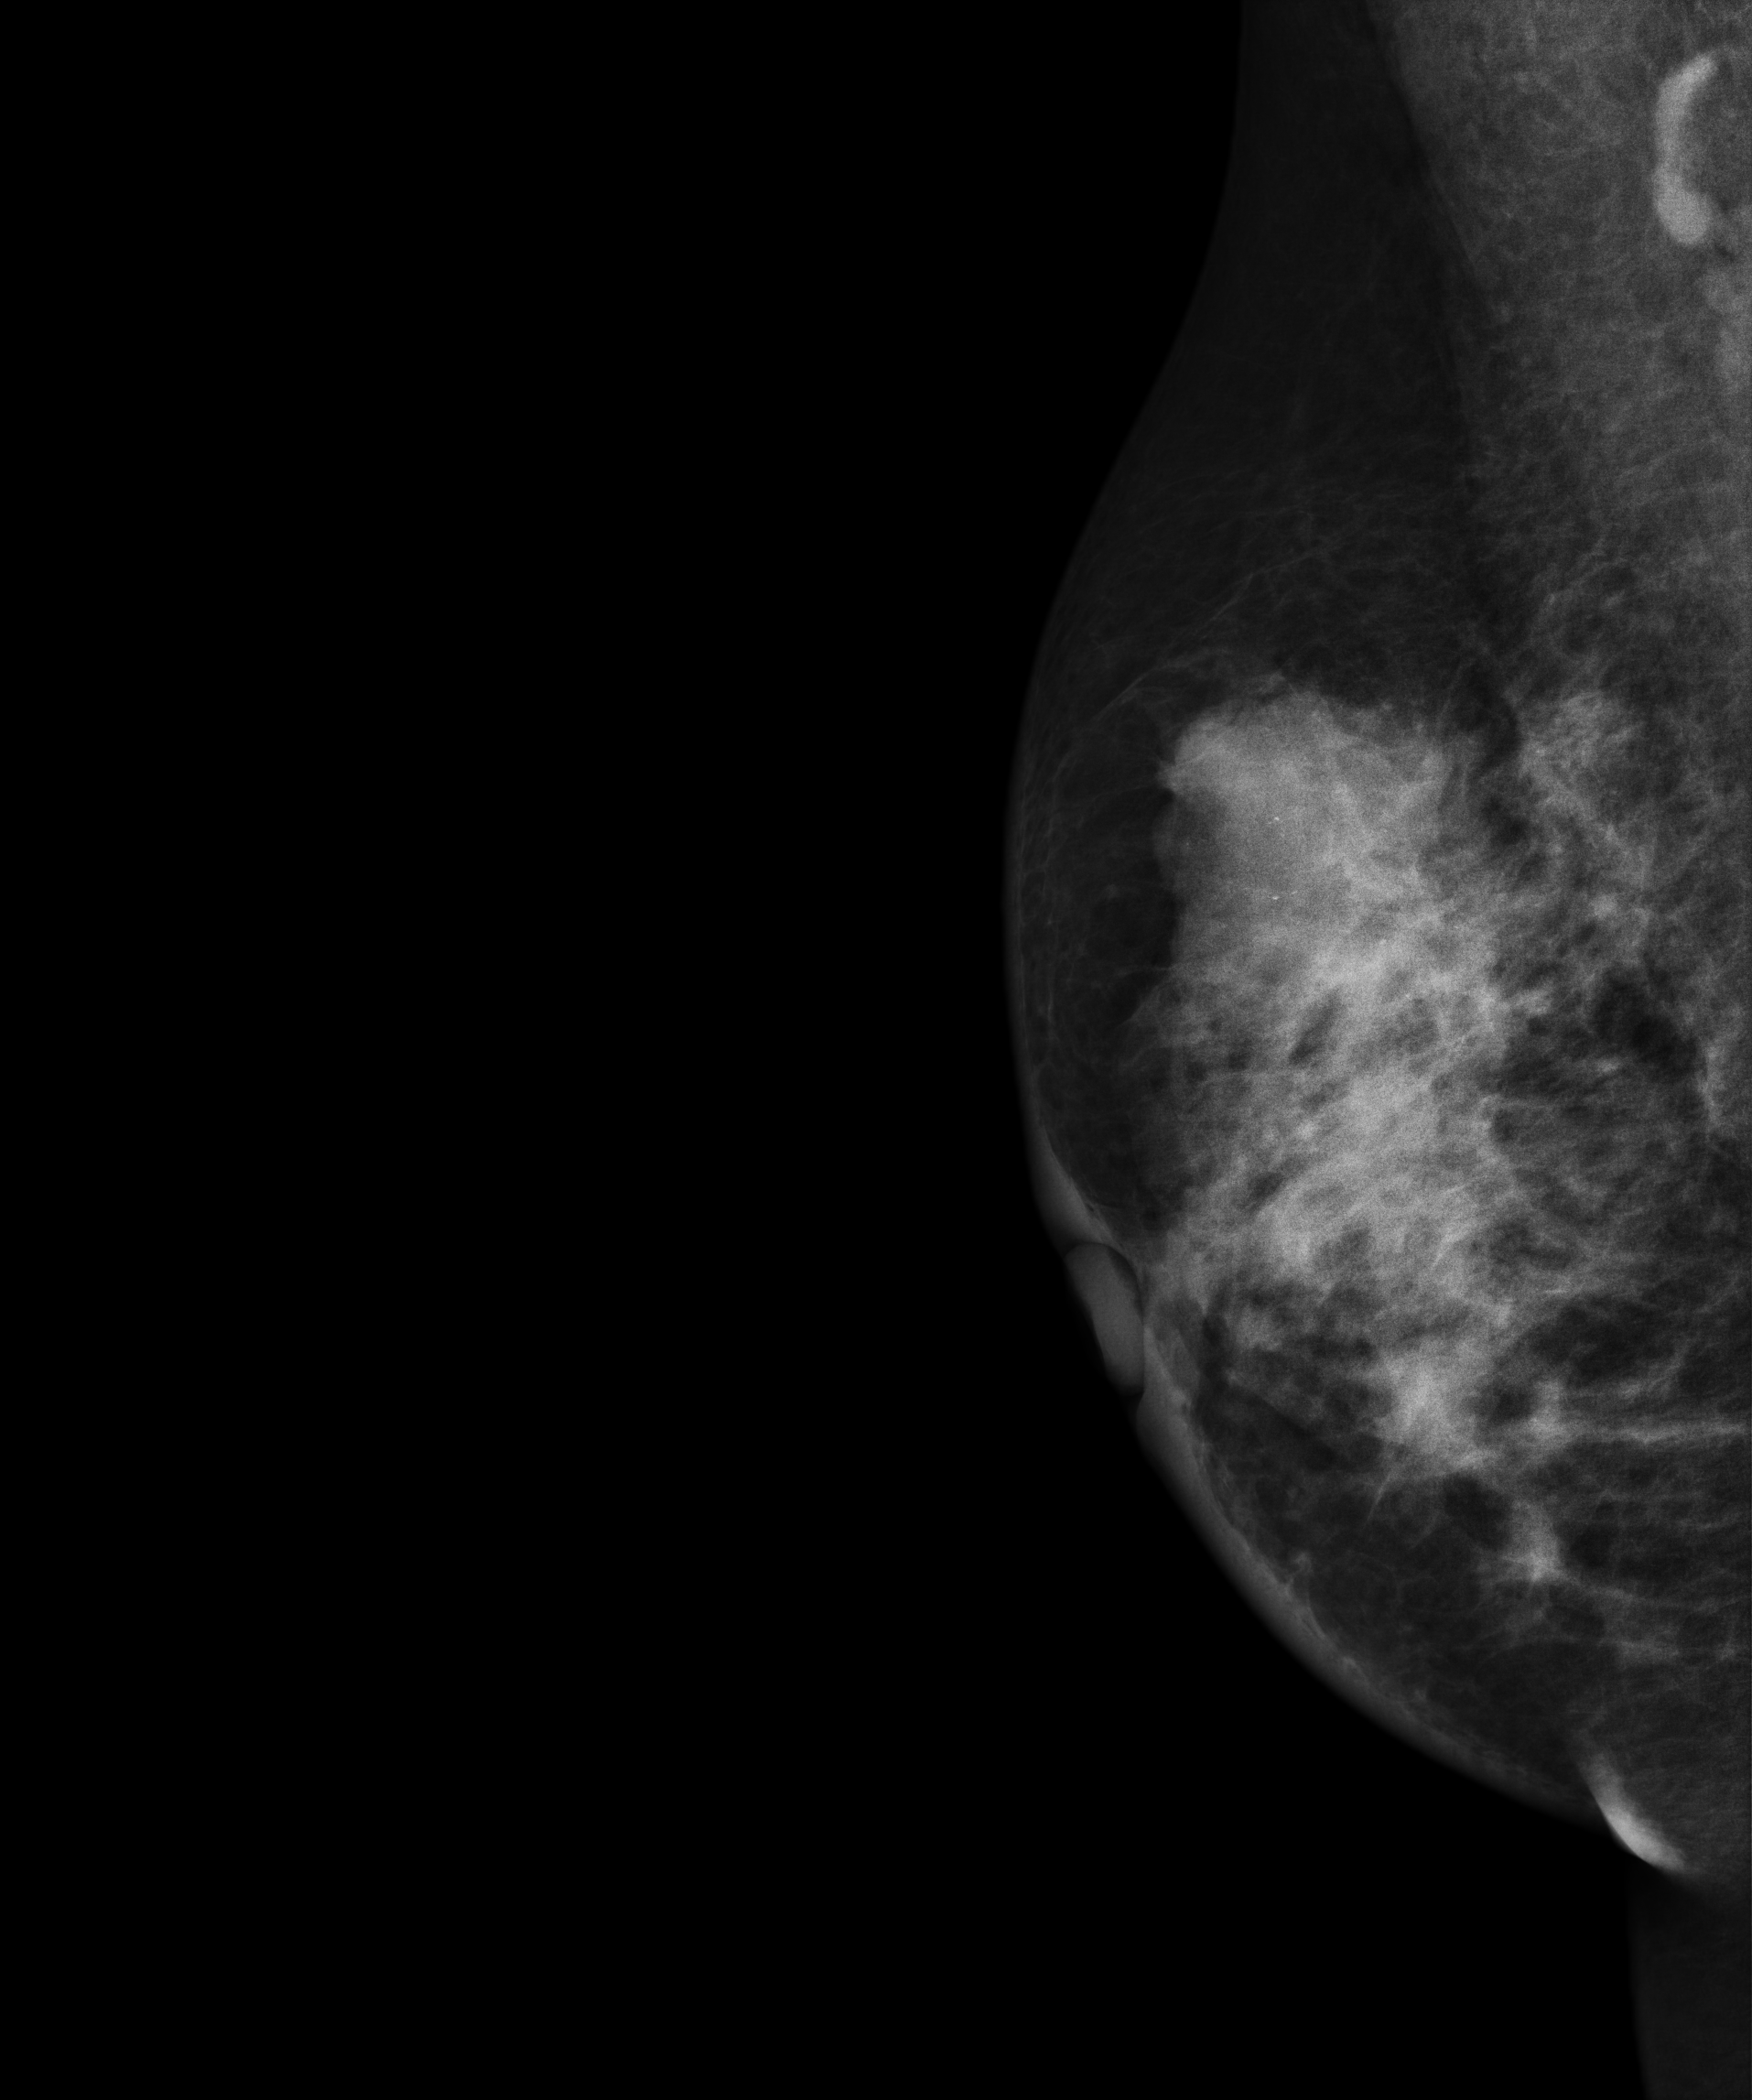
Digital mammography. Right breast, MLO projection. 45-year-old patient.
This breast has a mass and calcifications, pathology-confirmed malignant.